Mammogram, right breast, cranio-caudal view. 37-year-old patient.
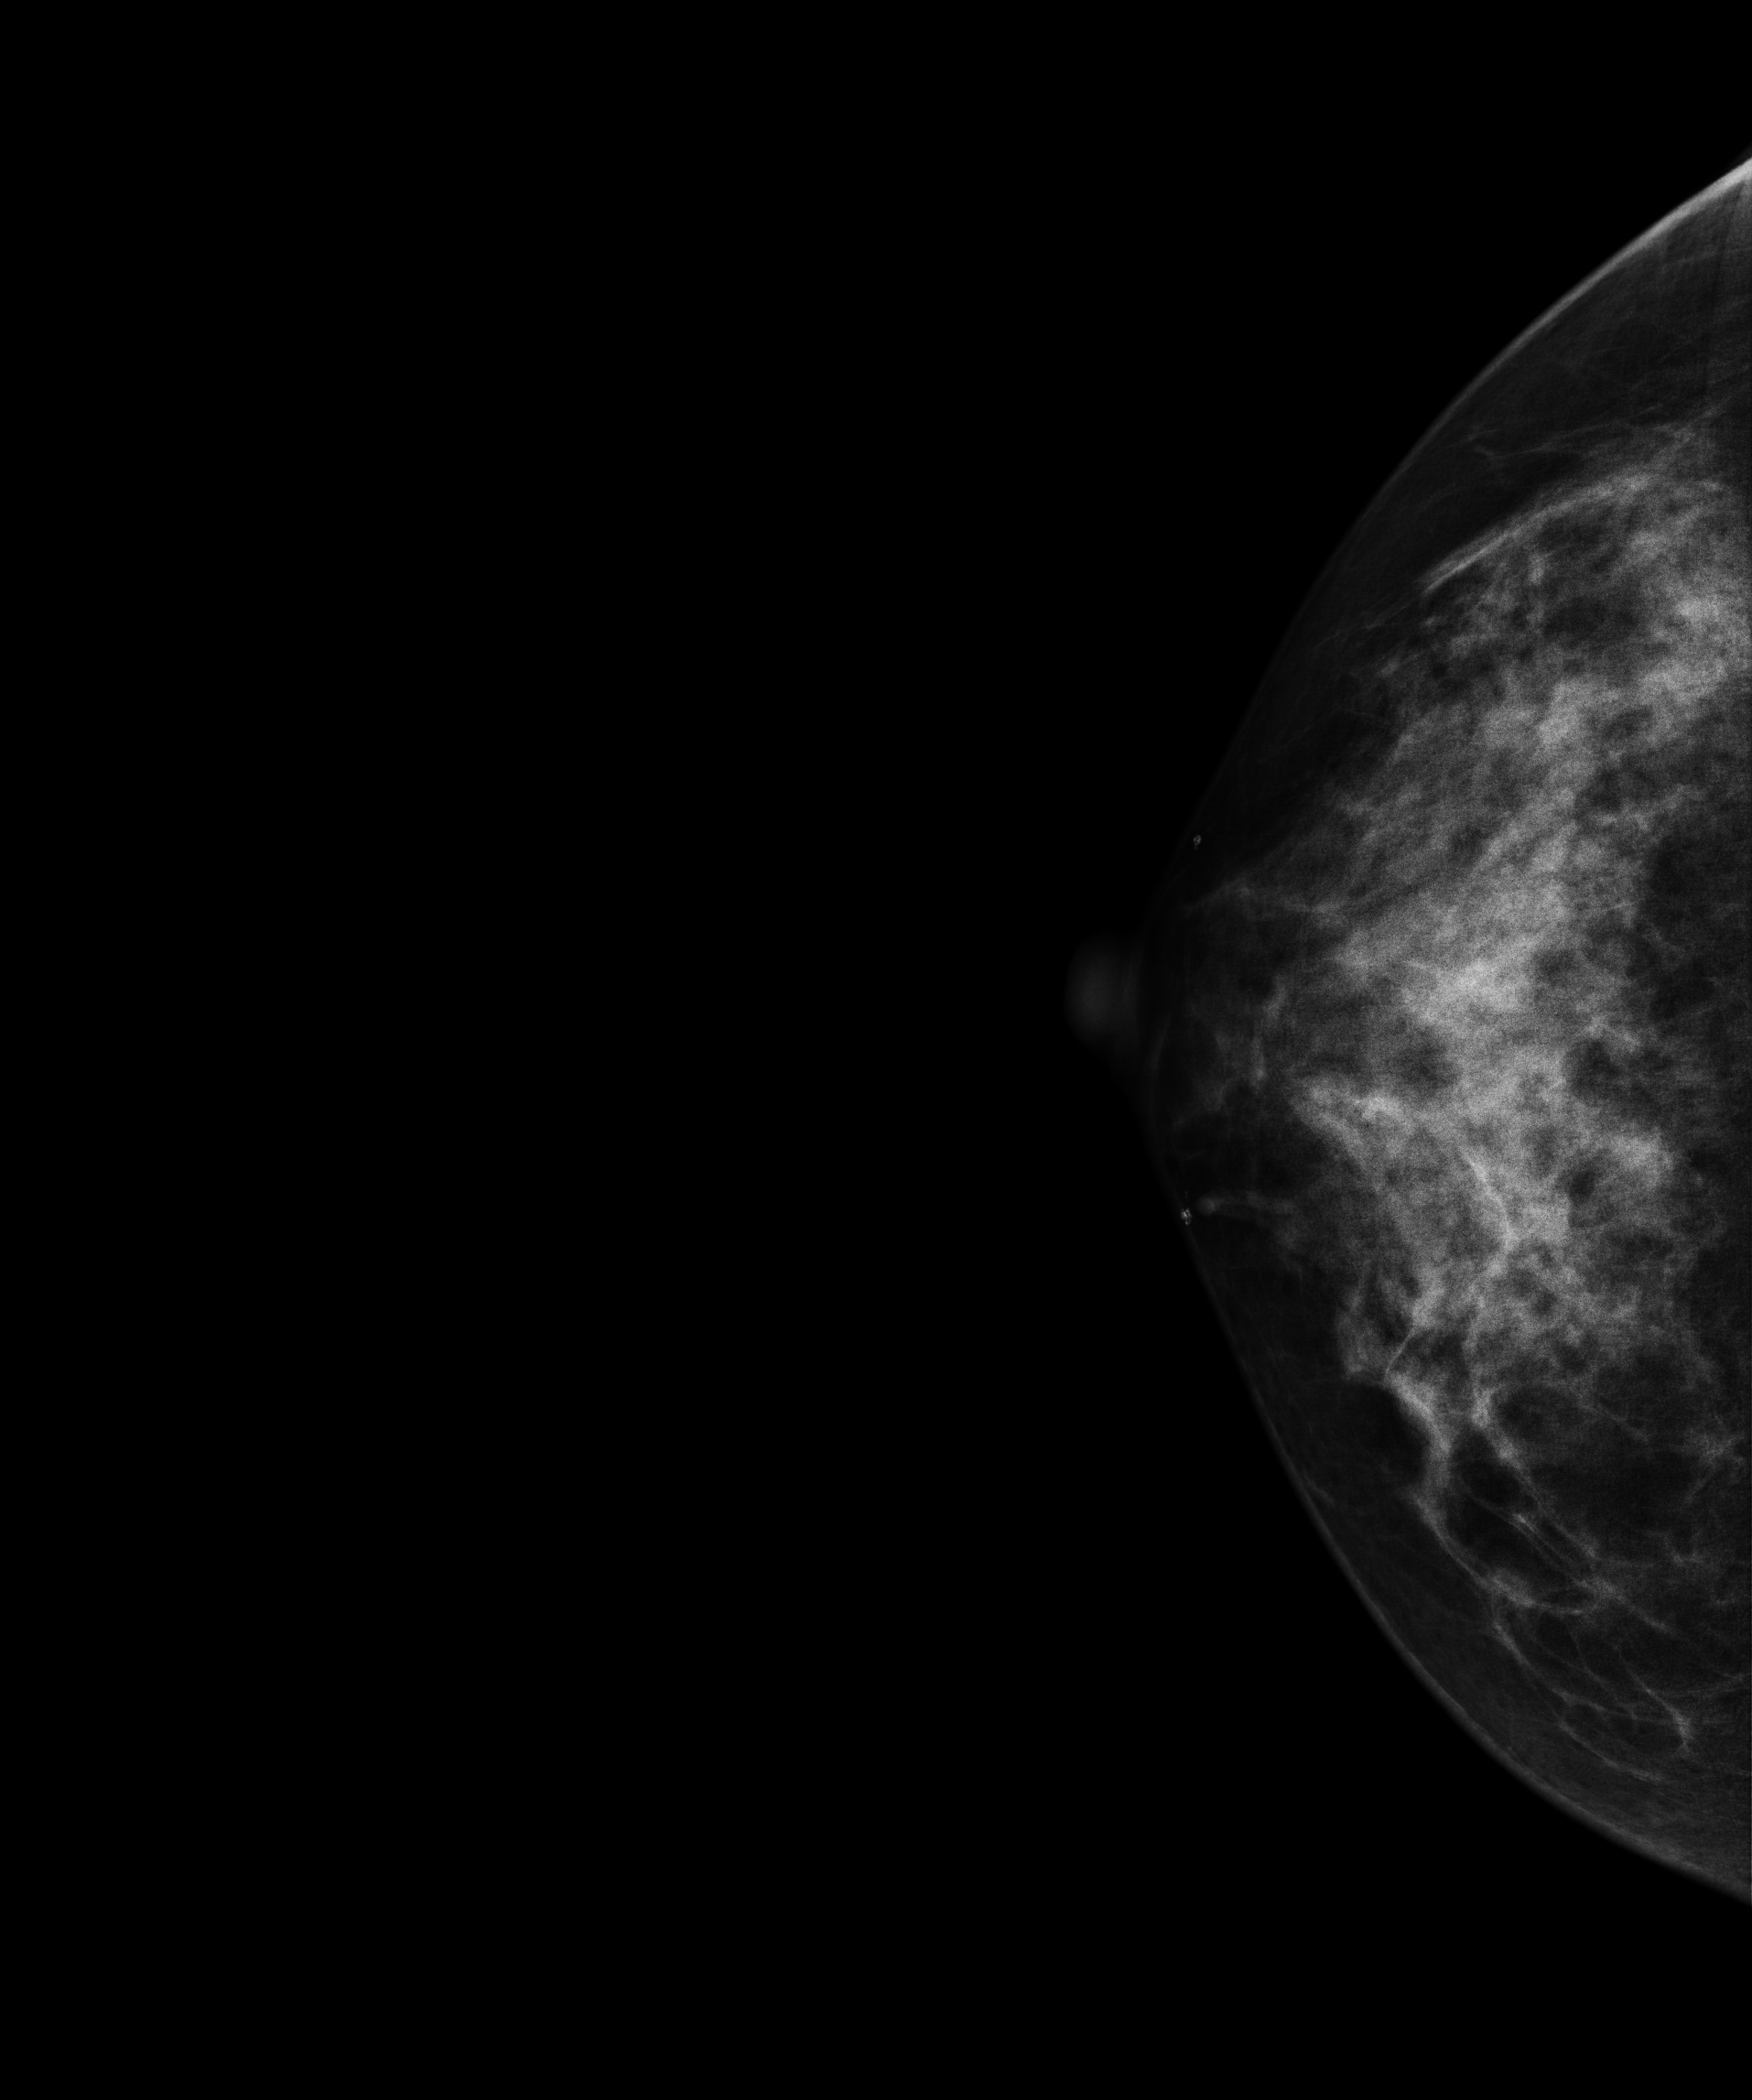
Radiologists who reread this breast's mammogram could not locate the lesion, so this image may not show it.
This breast has a mass, histologically confirmed benign.